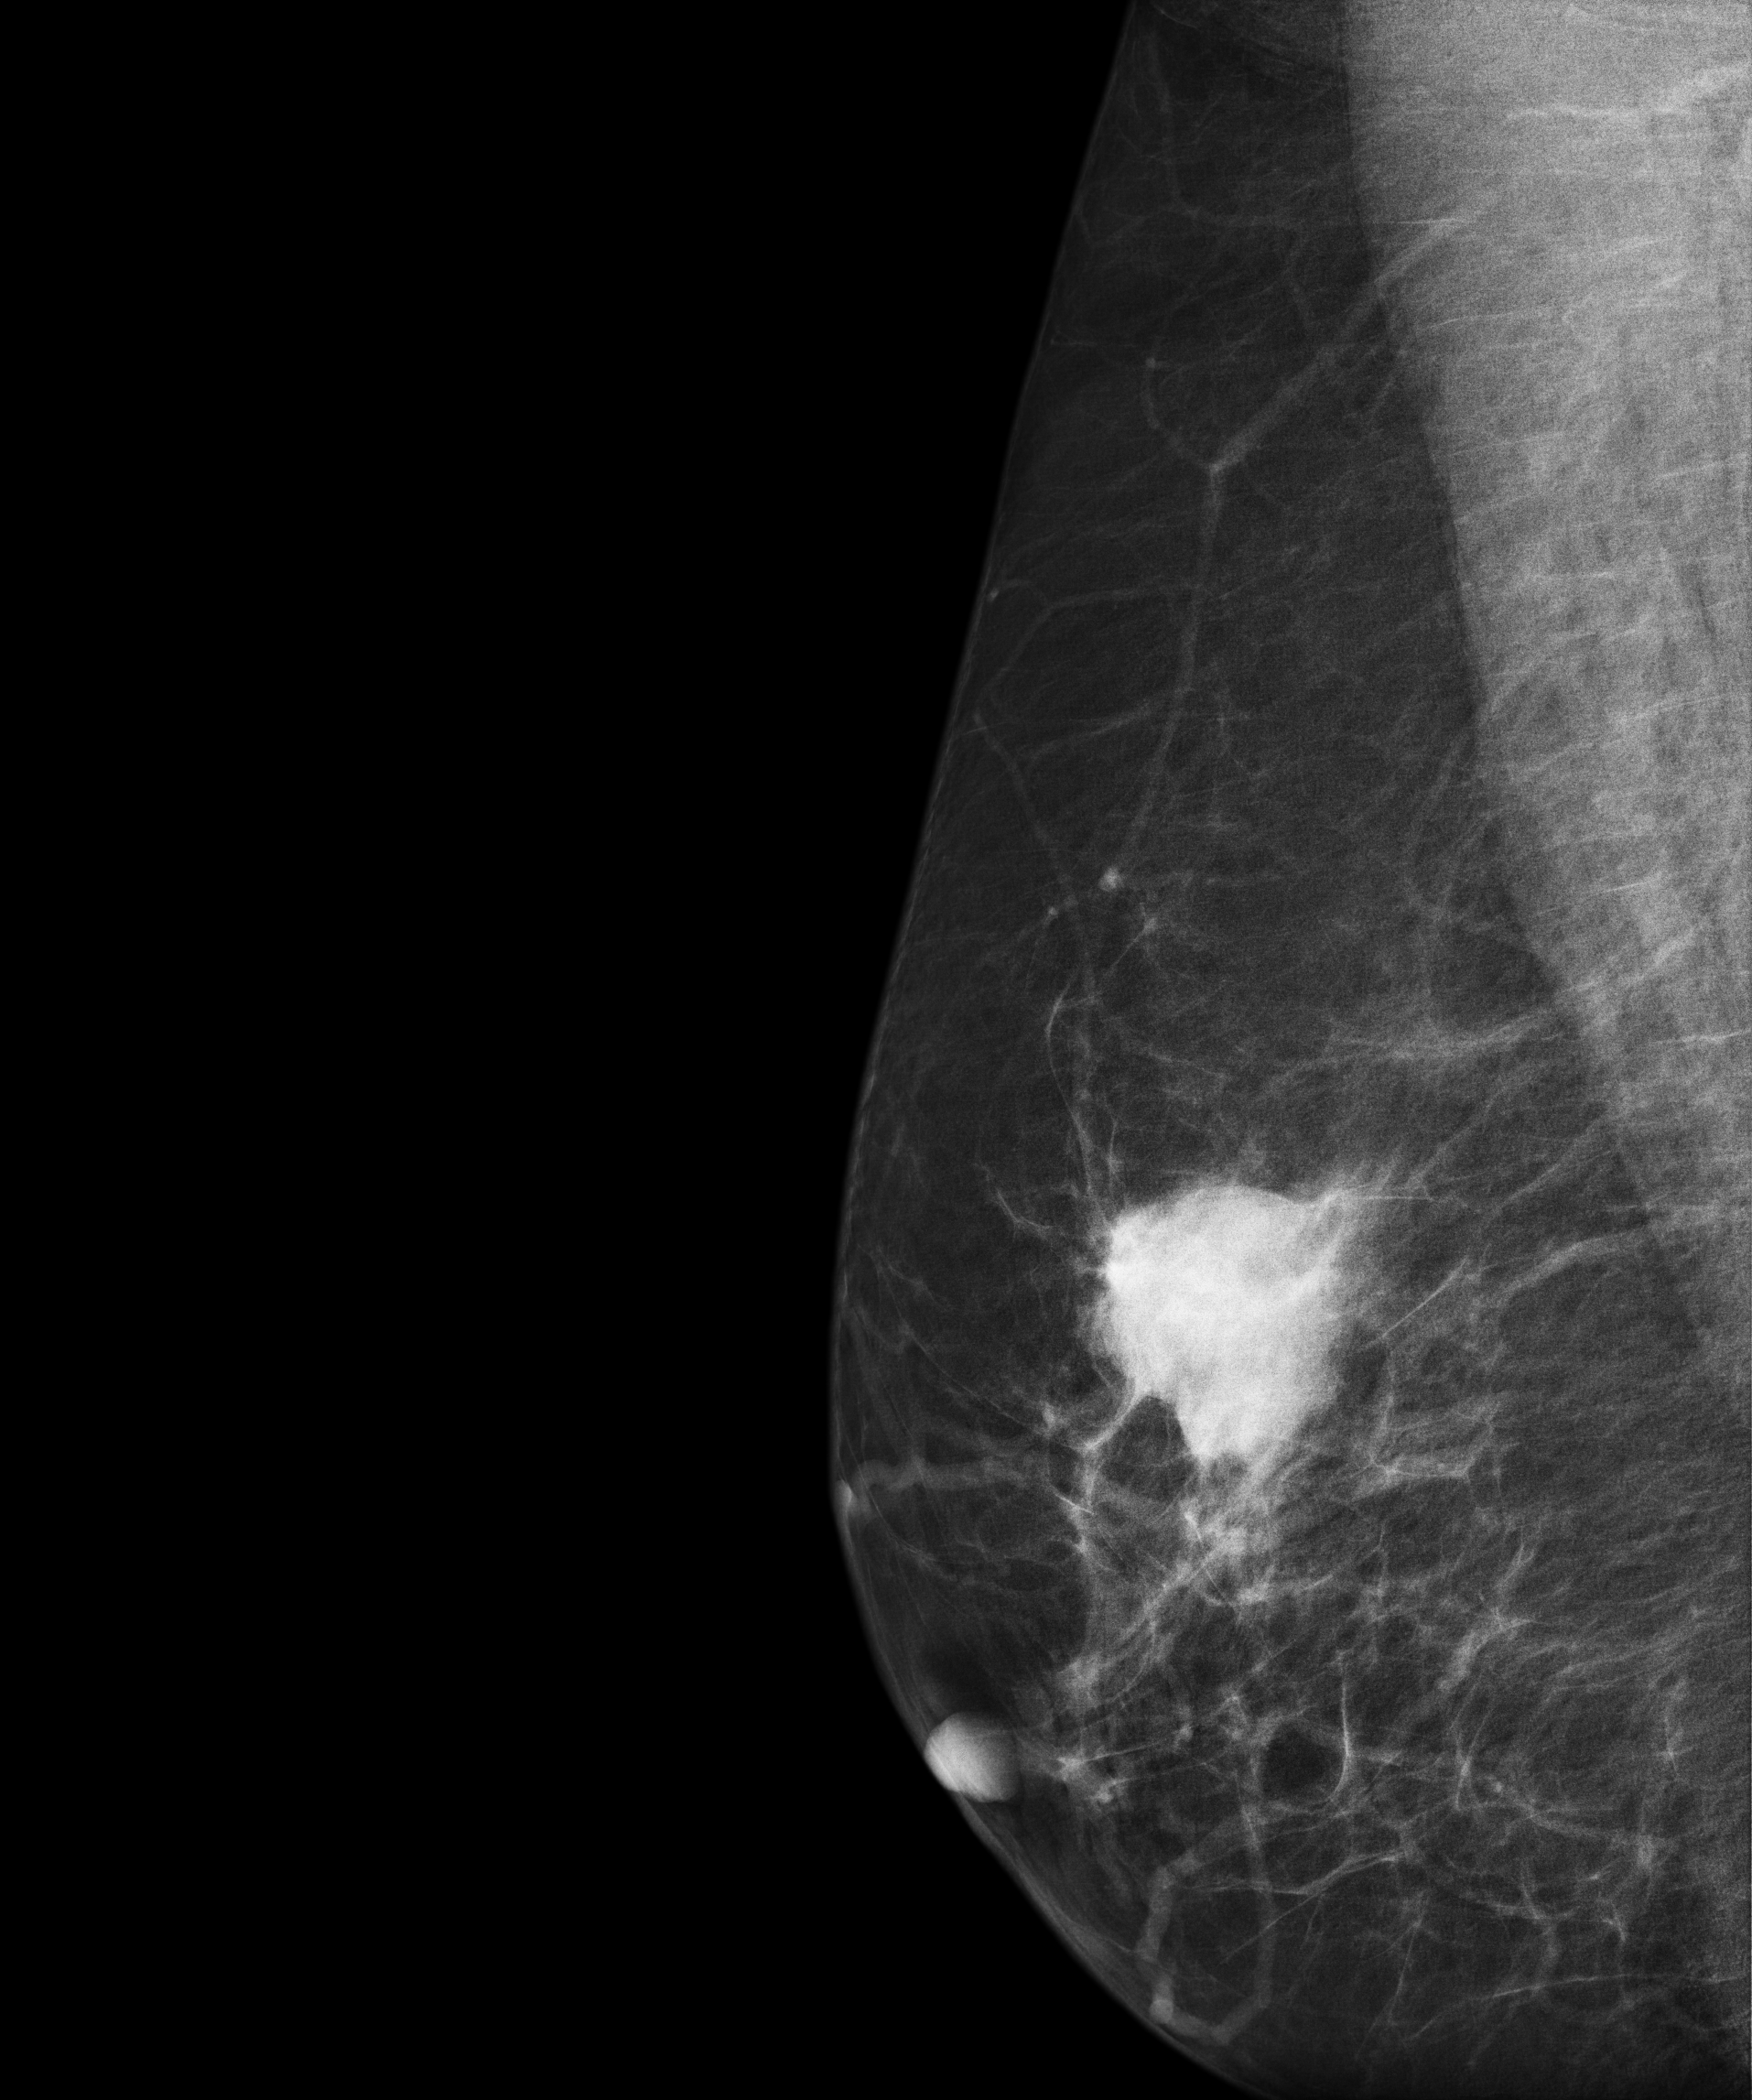
Mammogram, right breast, MLO view. 67 y/o patient.
This breast has a mass, histologically confirmed malignant.